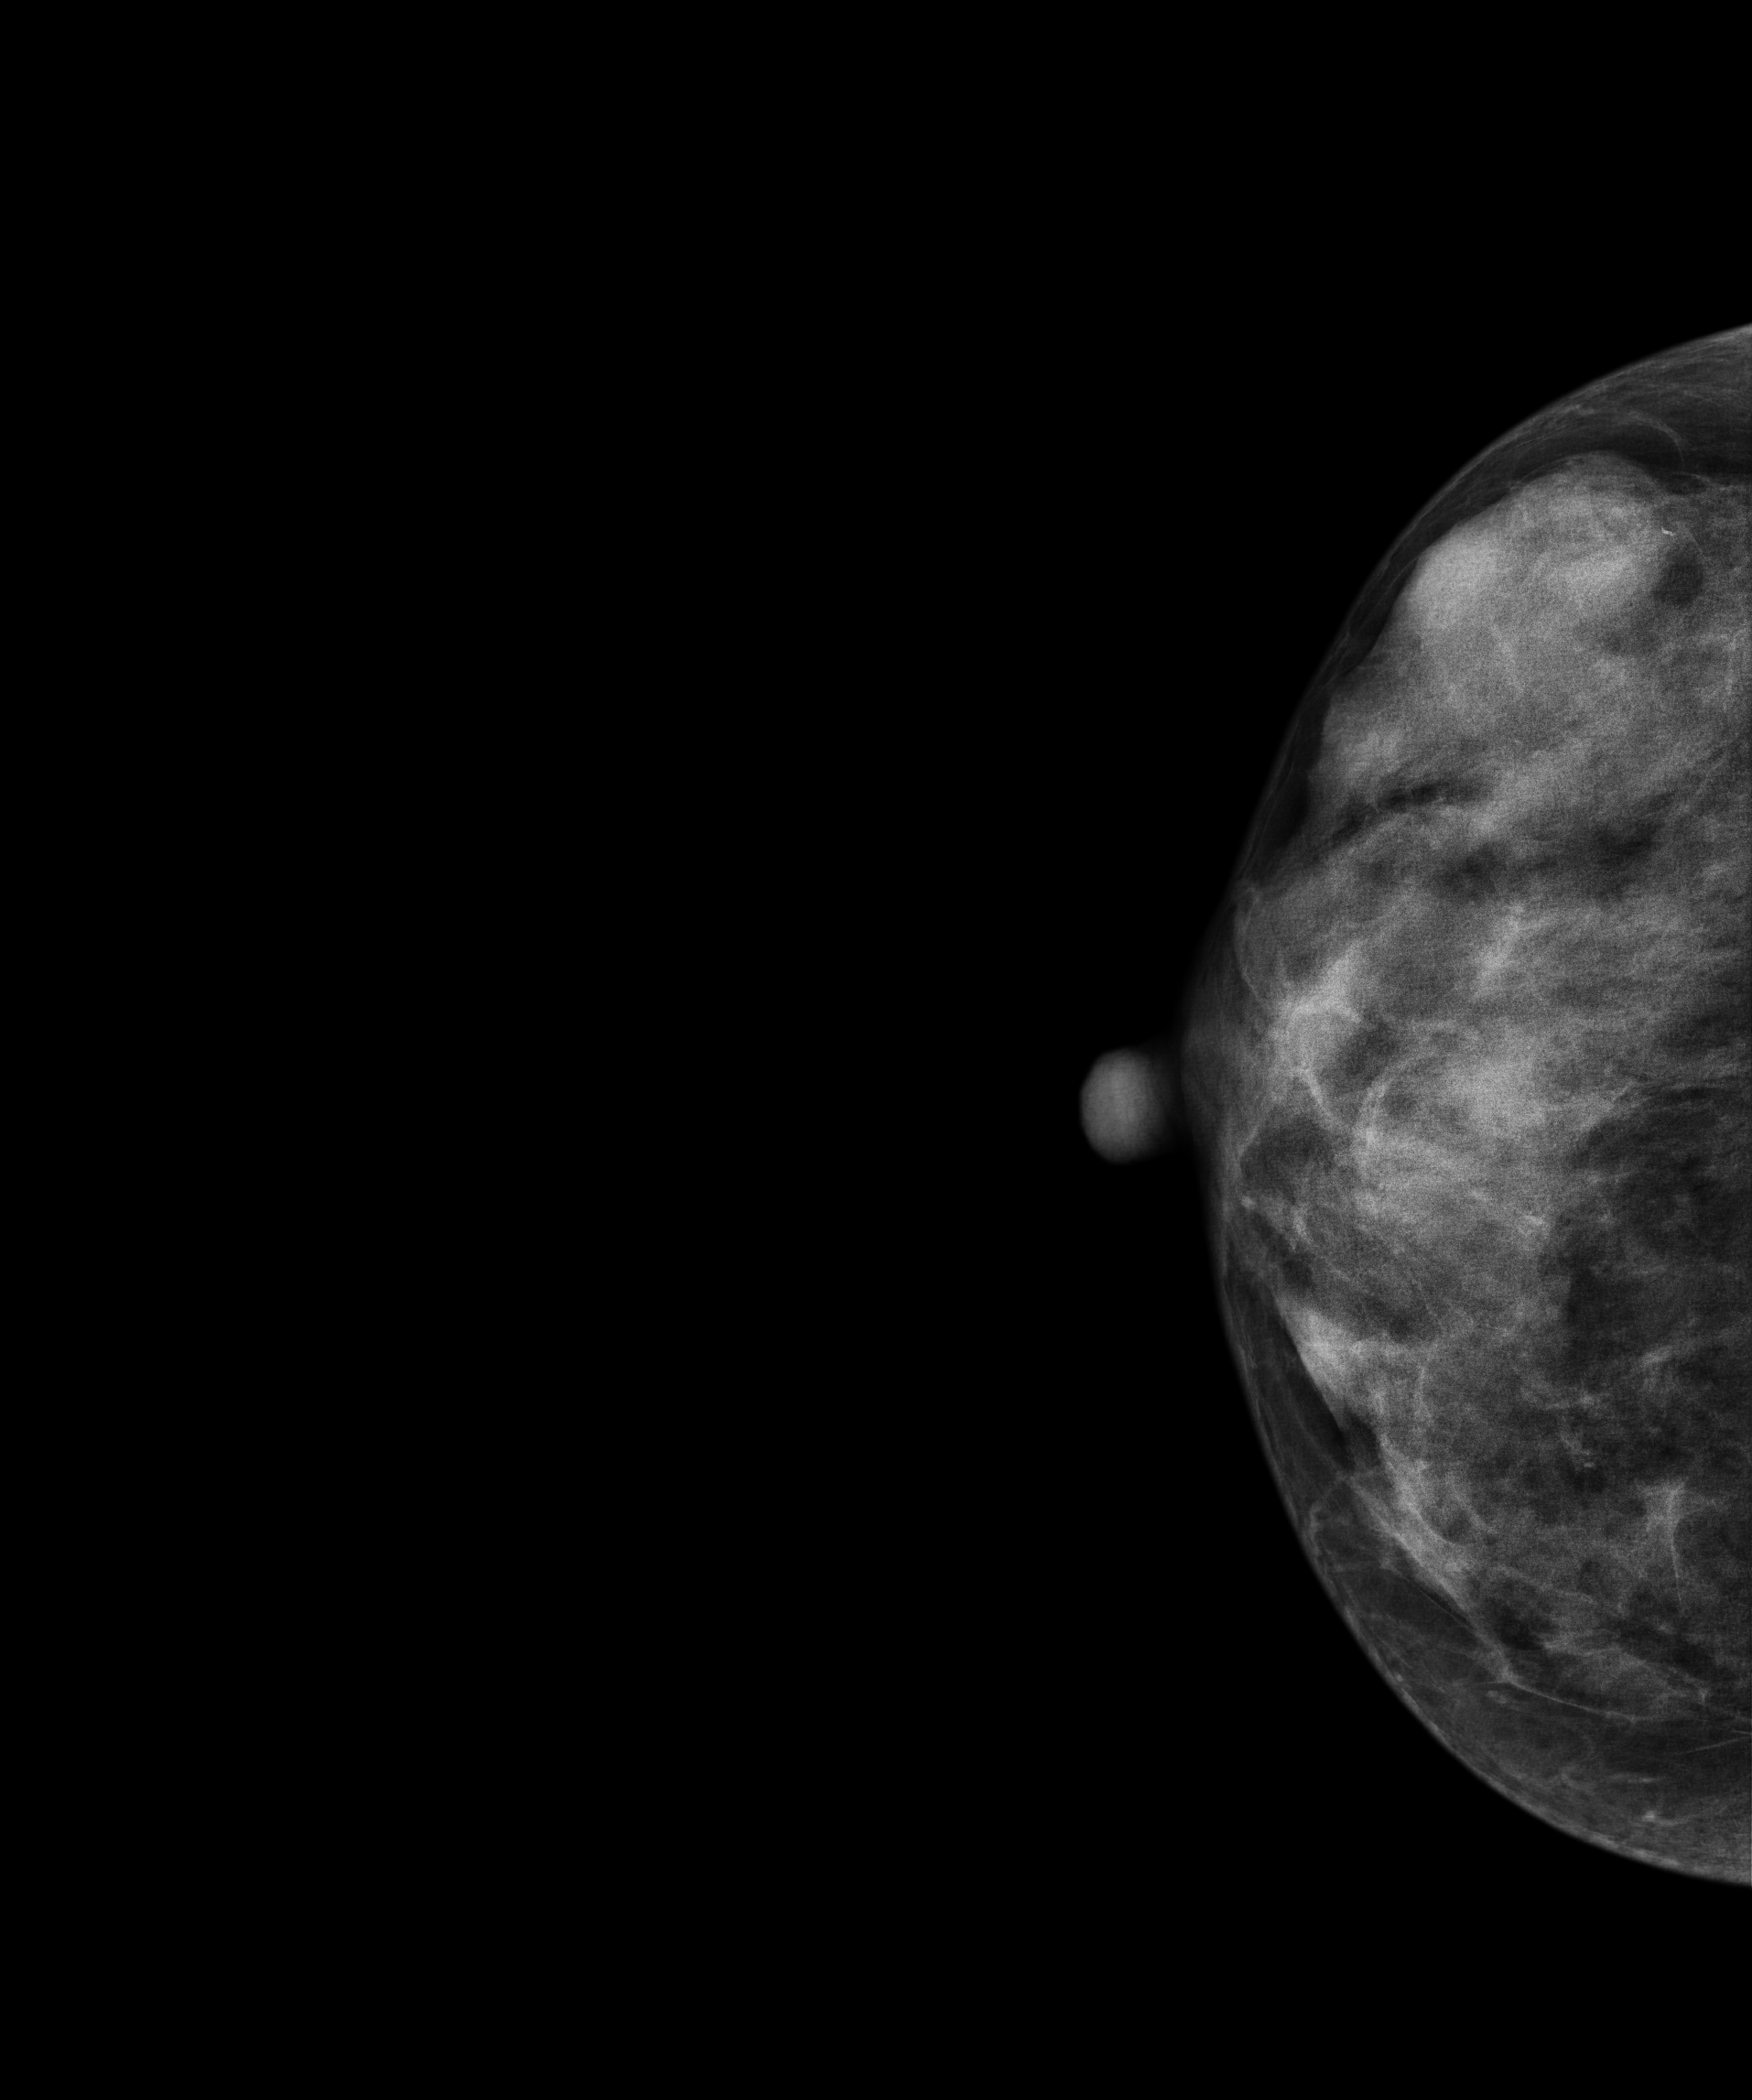
Right-breast mammogram, cranio-caudal. 46 y/o patient.
This breast has a mass, histologically confirmed benign.